Mammogram — left CC. 36 y/o patient.
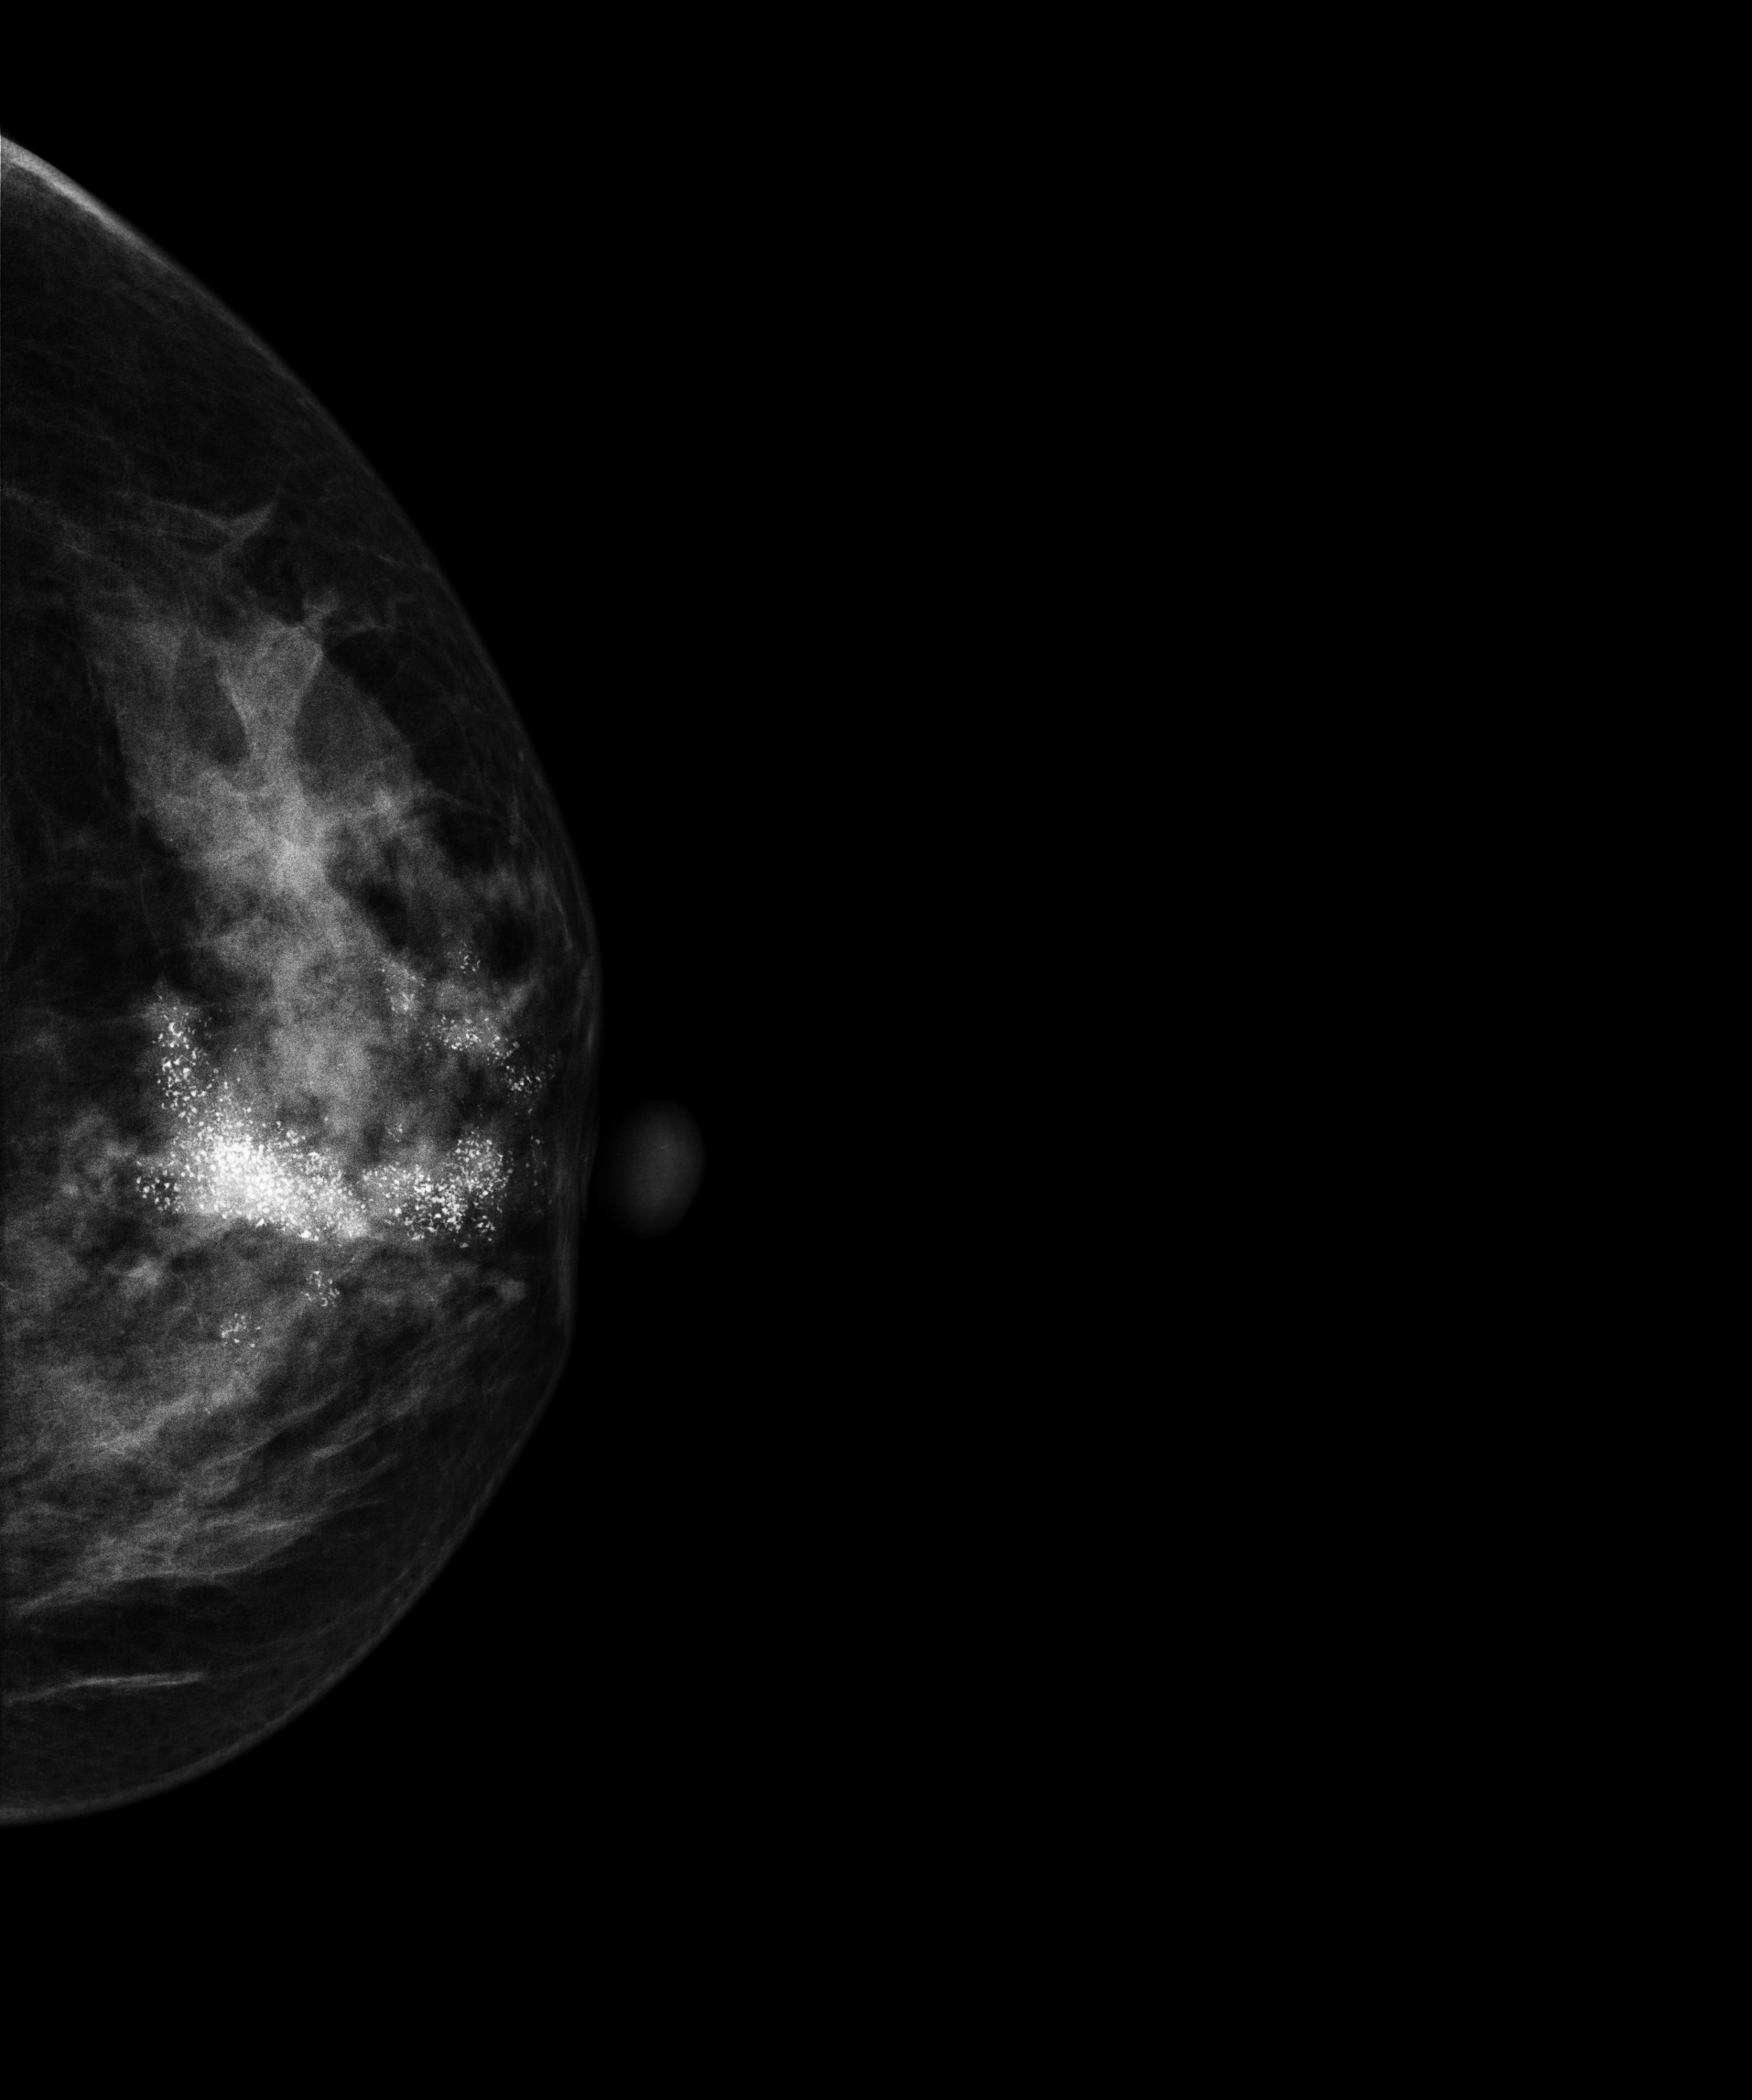
This breast has a mass and calcifications, pathology-confirmed malignant.